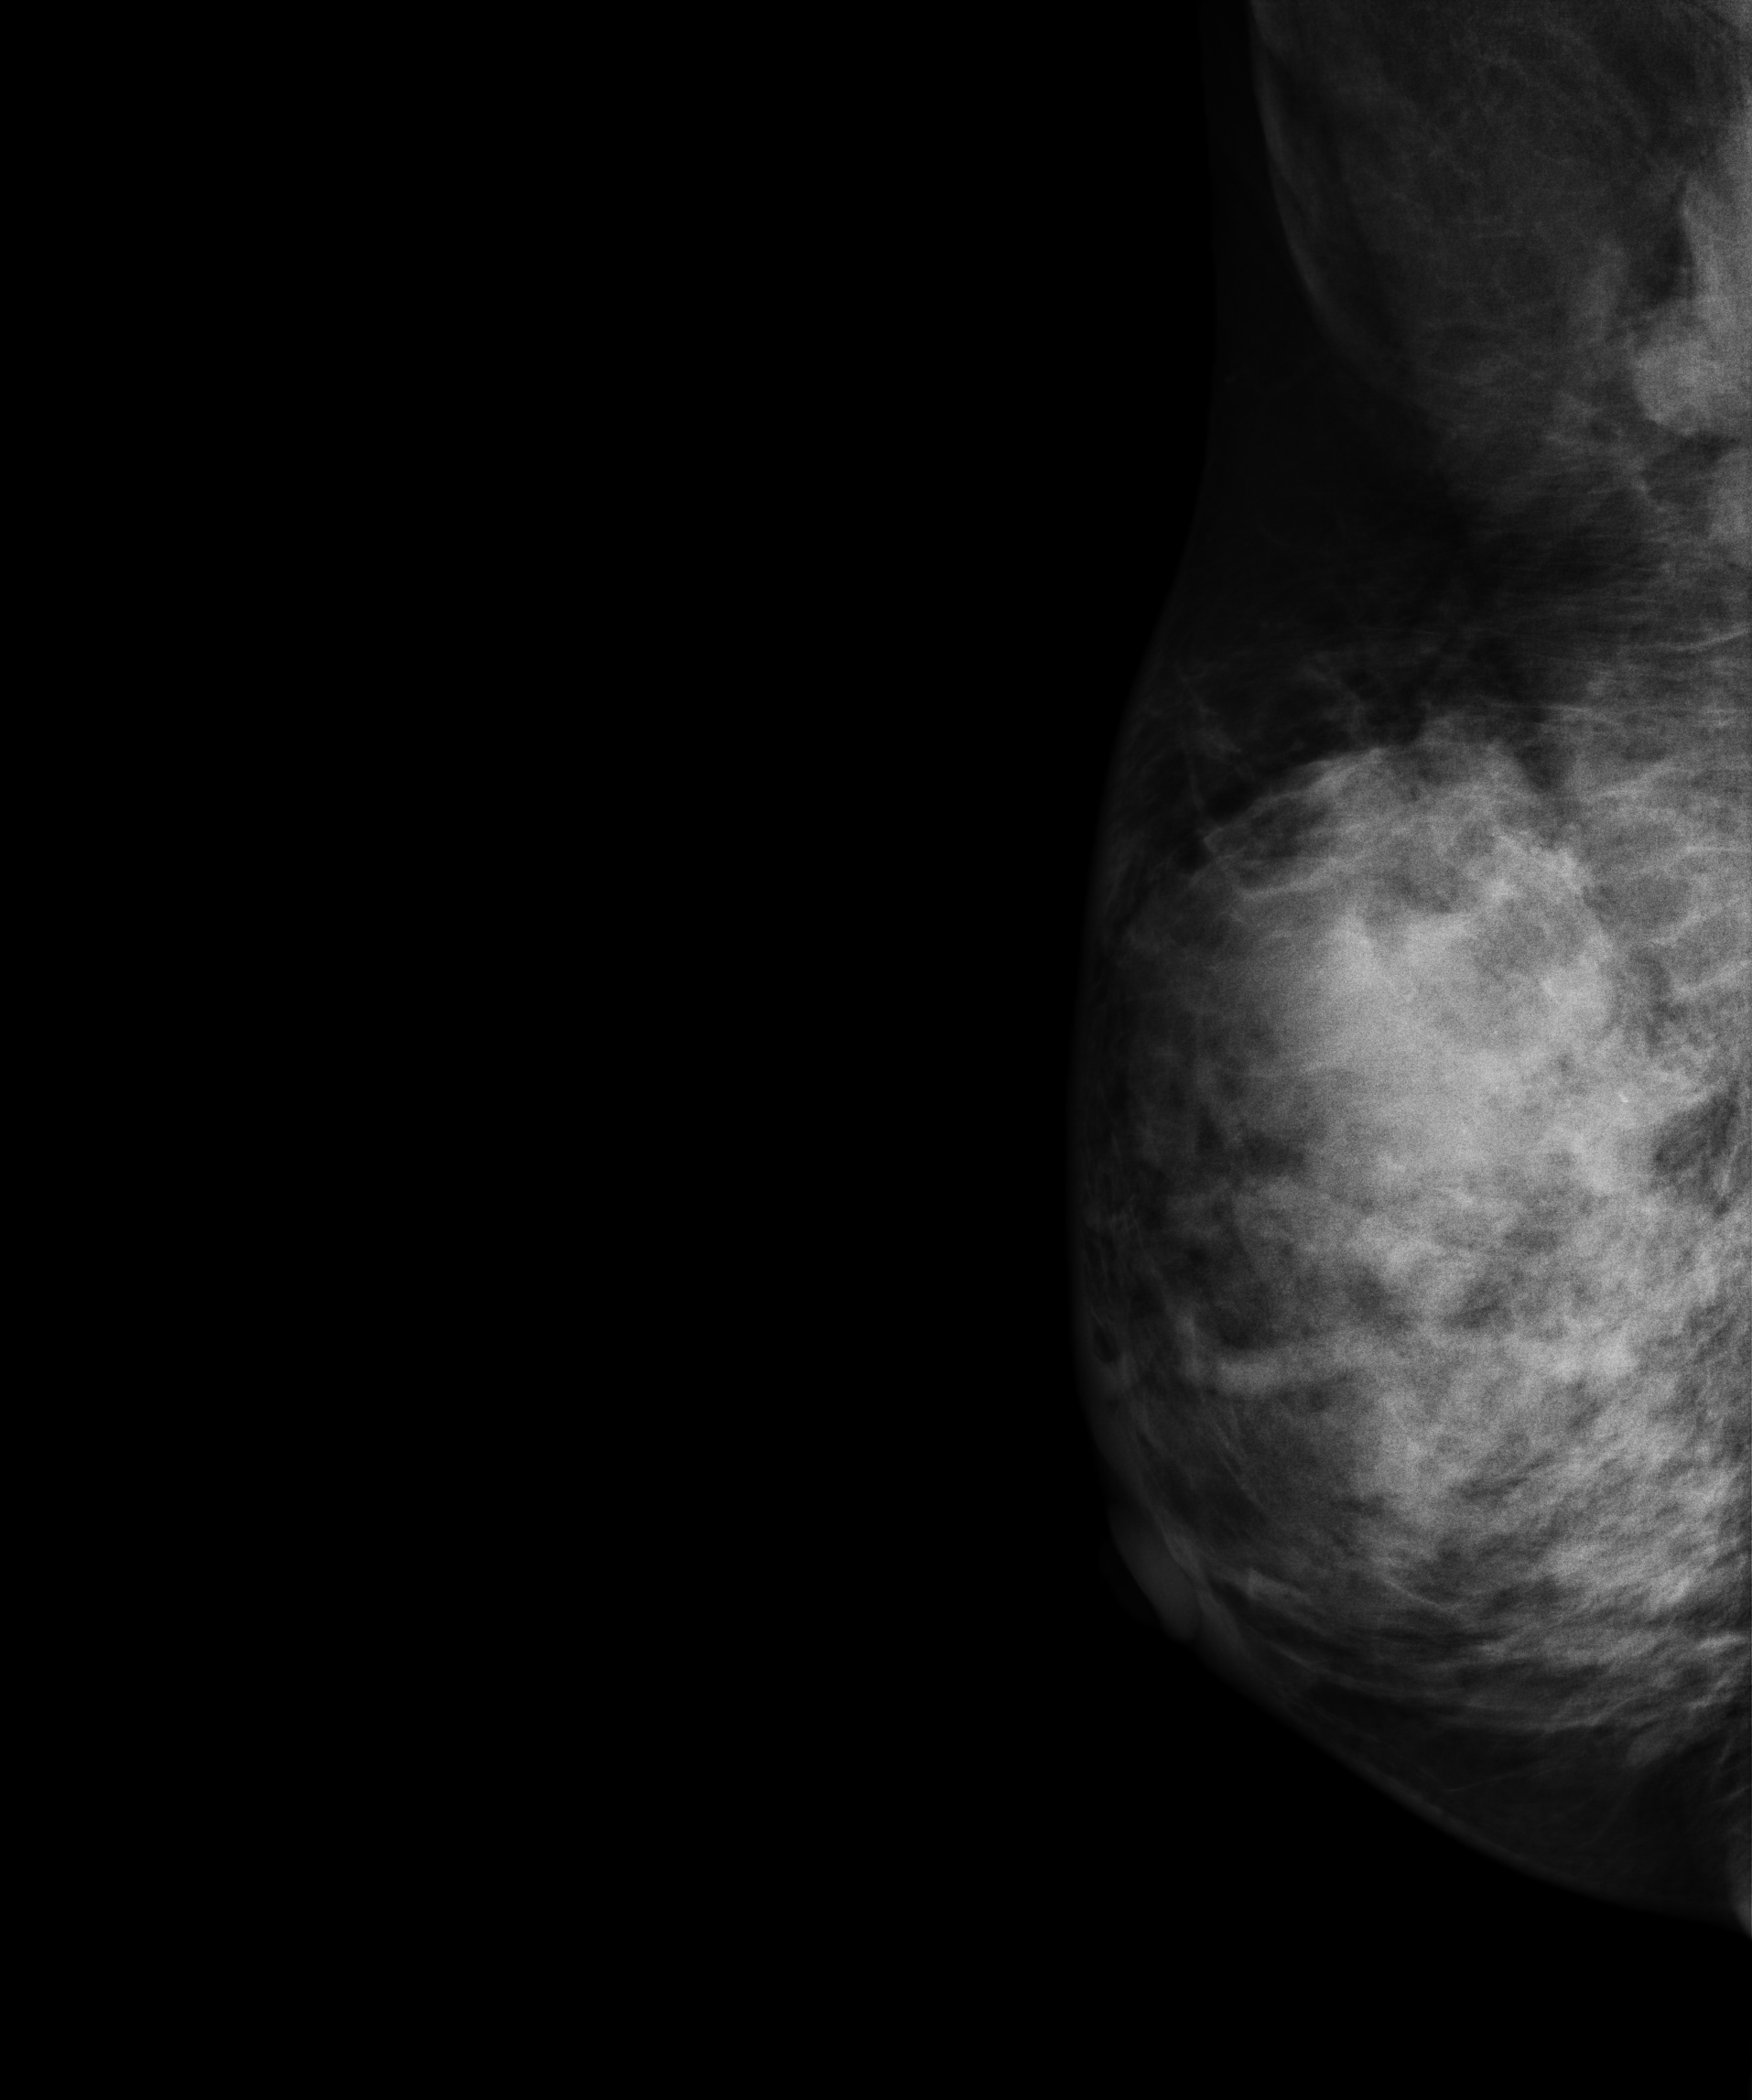
Right-breast mammogram, medio-lateral oblique. Patient age 44.
This breast has a mass, biopsy-confirmed malignant. Molecular subtype: luminal B.